CC mammogram of the right breast. 48 y/o patient.
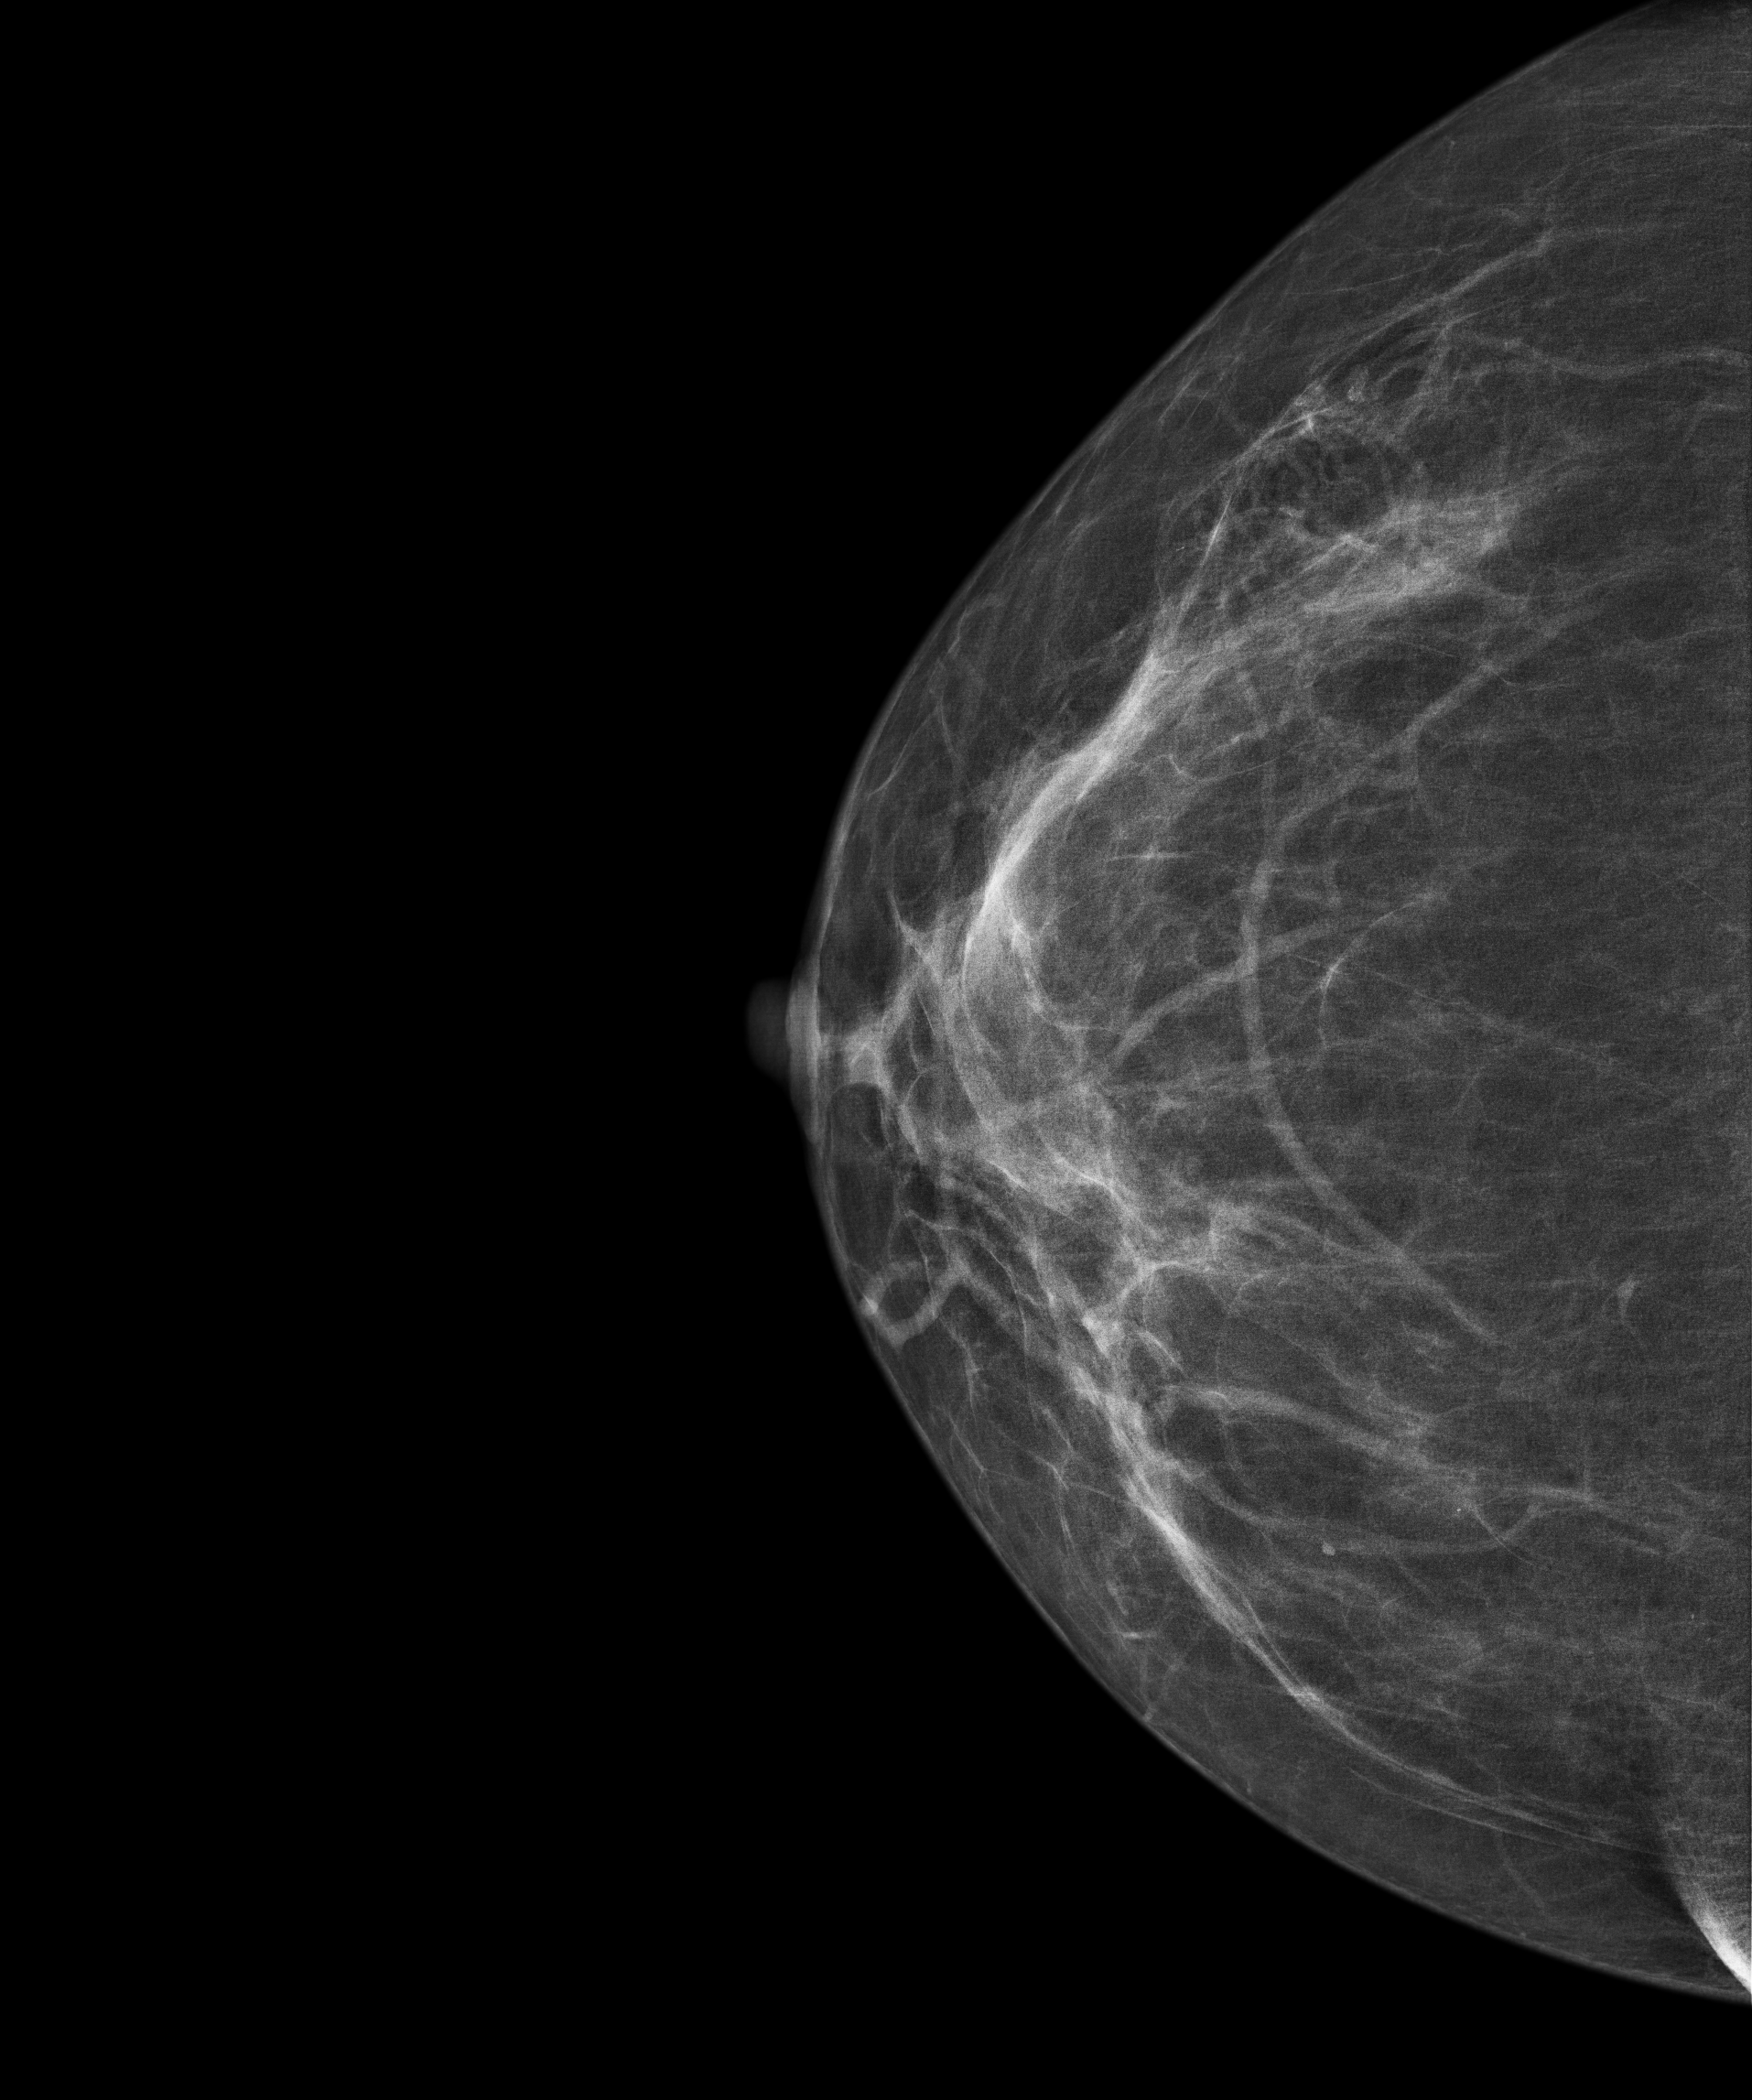
Contralateral breast — no documented abnormality on this side.